Mammogram, left breast, MLO view. 40 y/o patient.
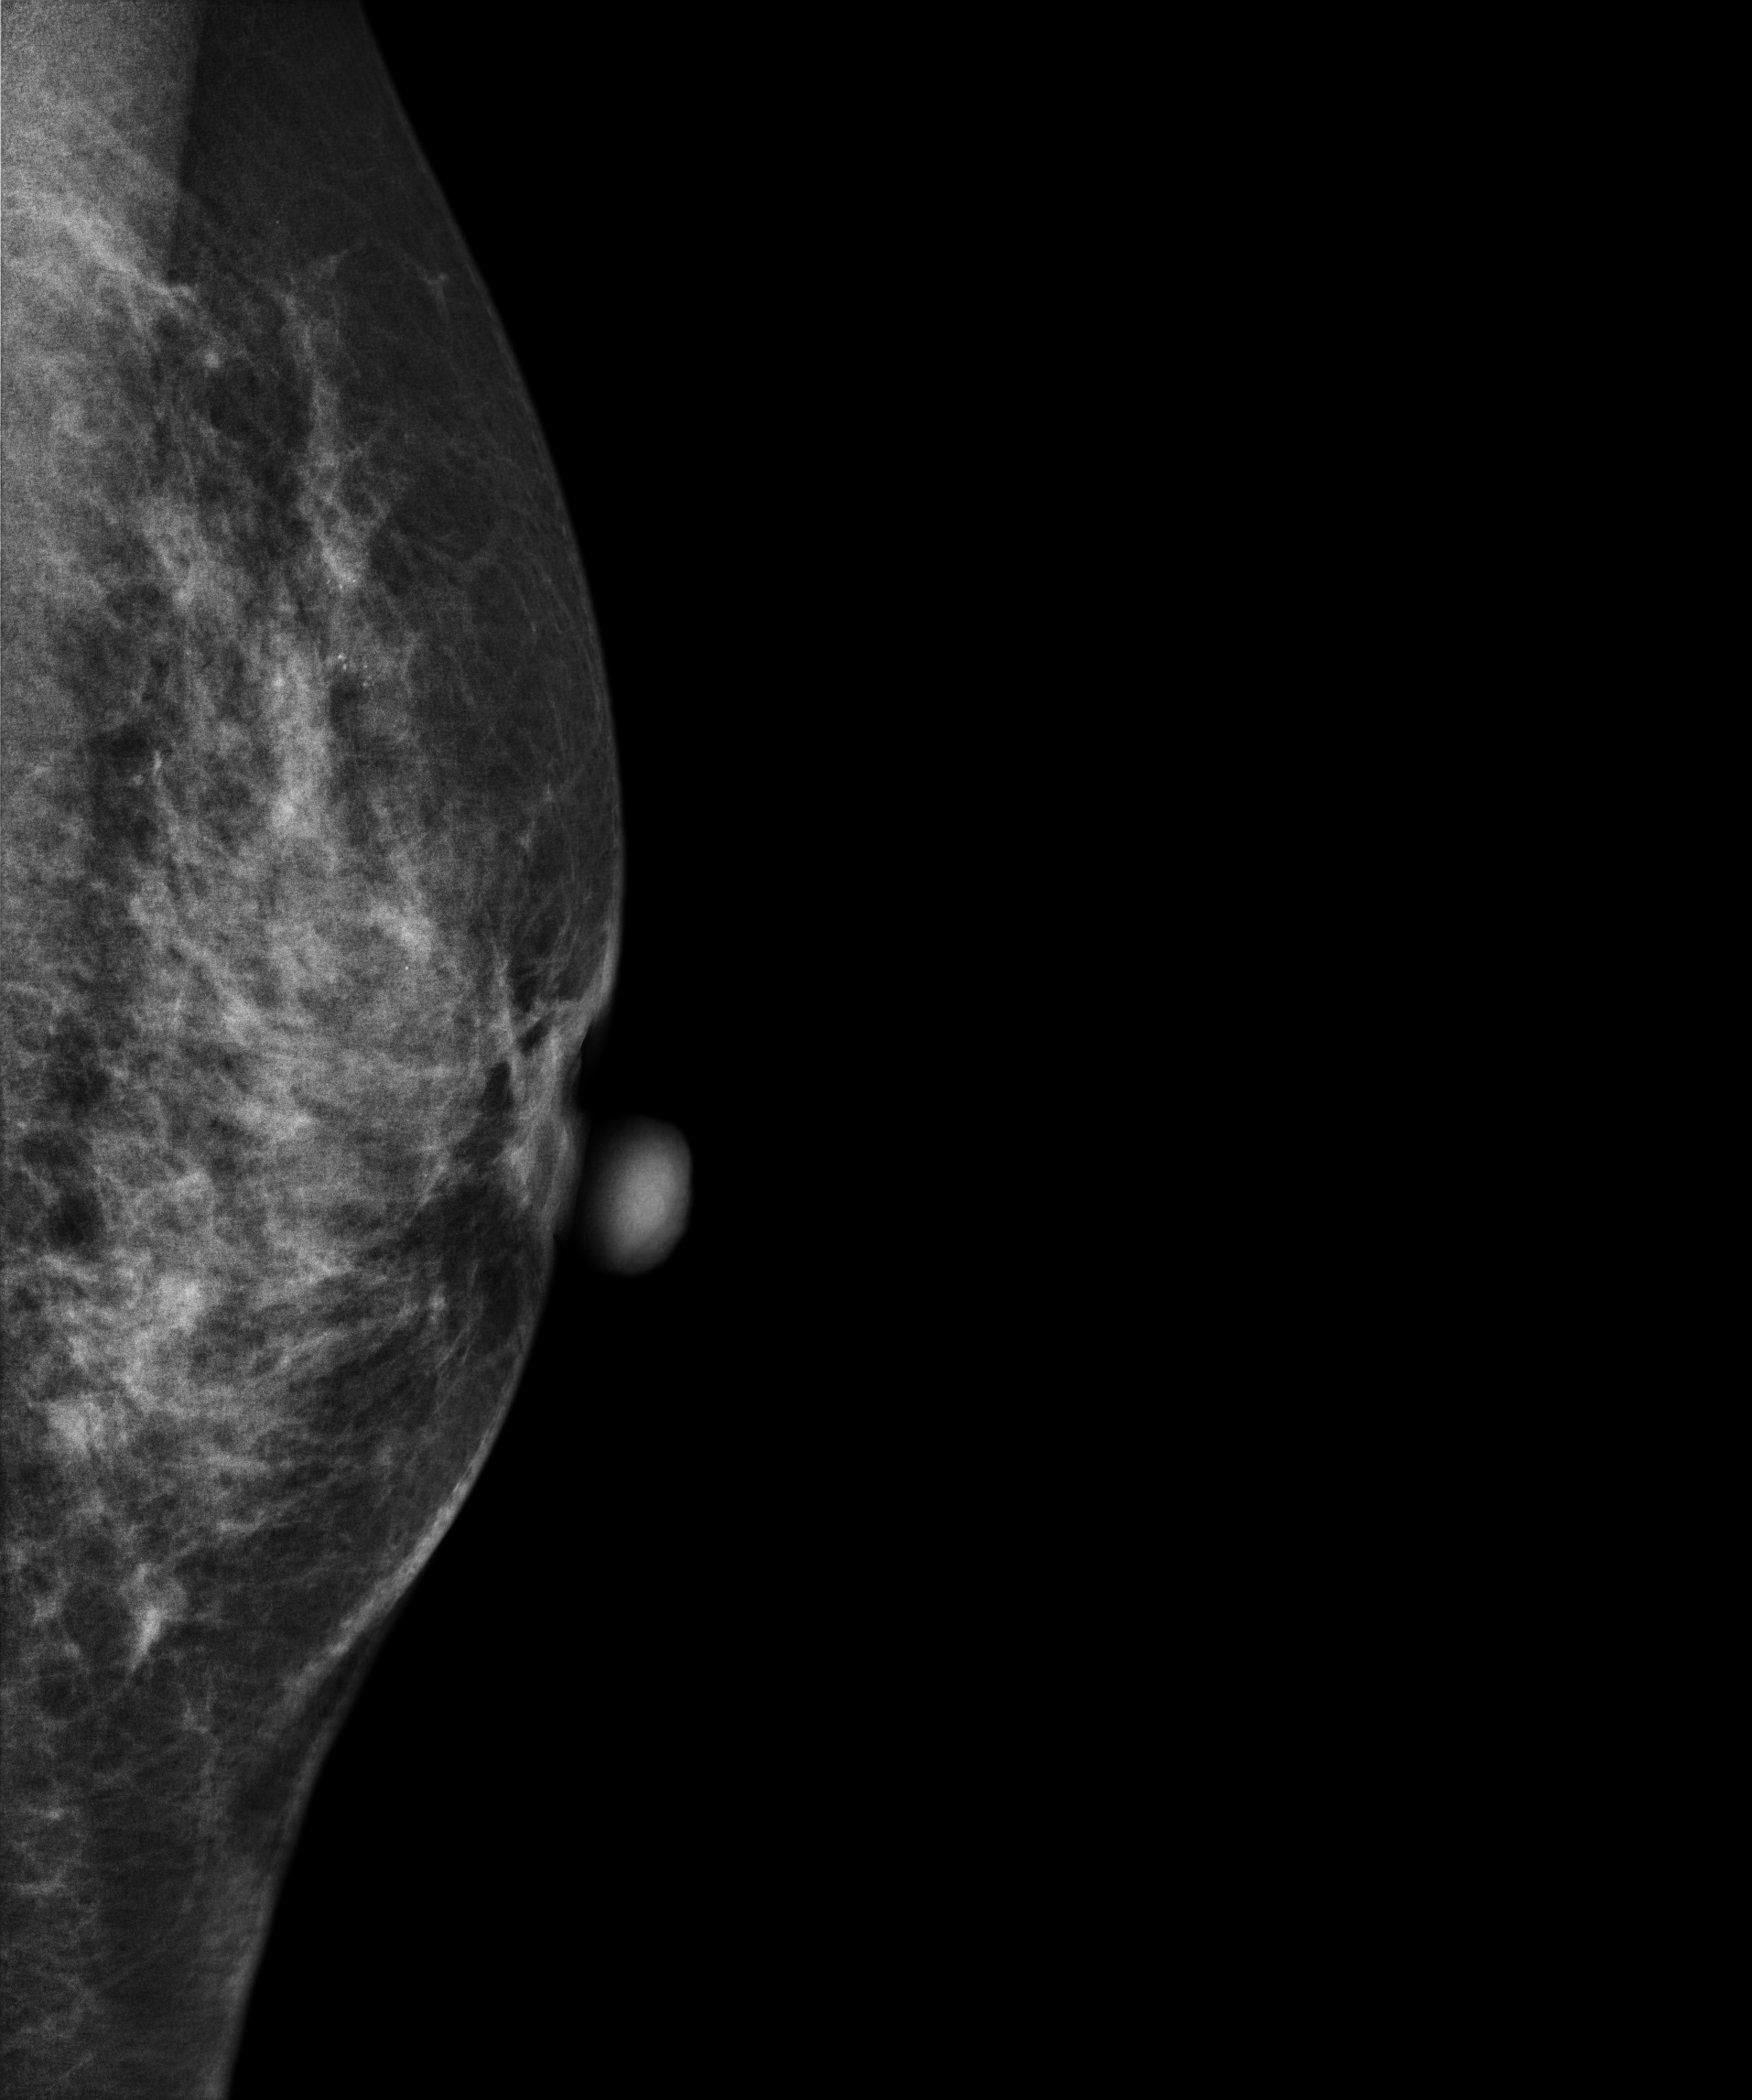
This breast has calcifications, biopsy-proven malignant.